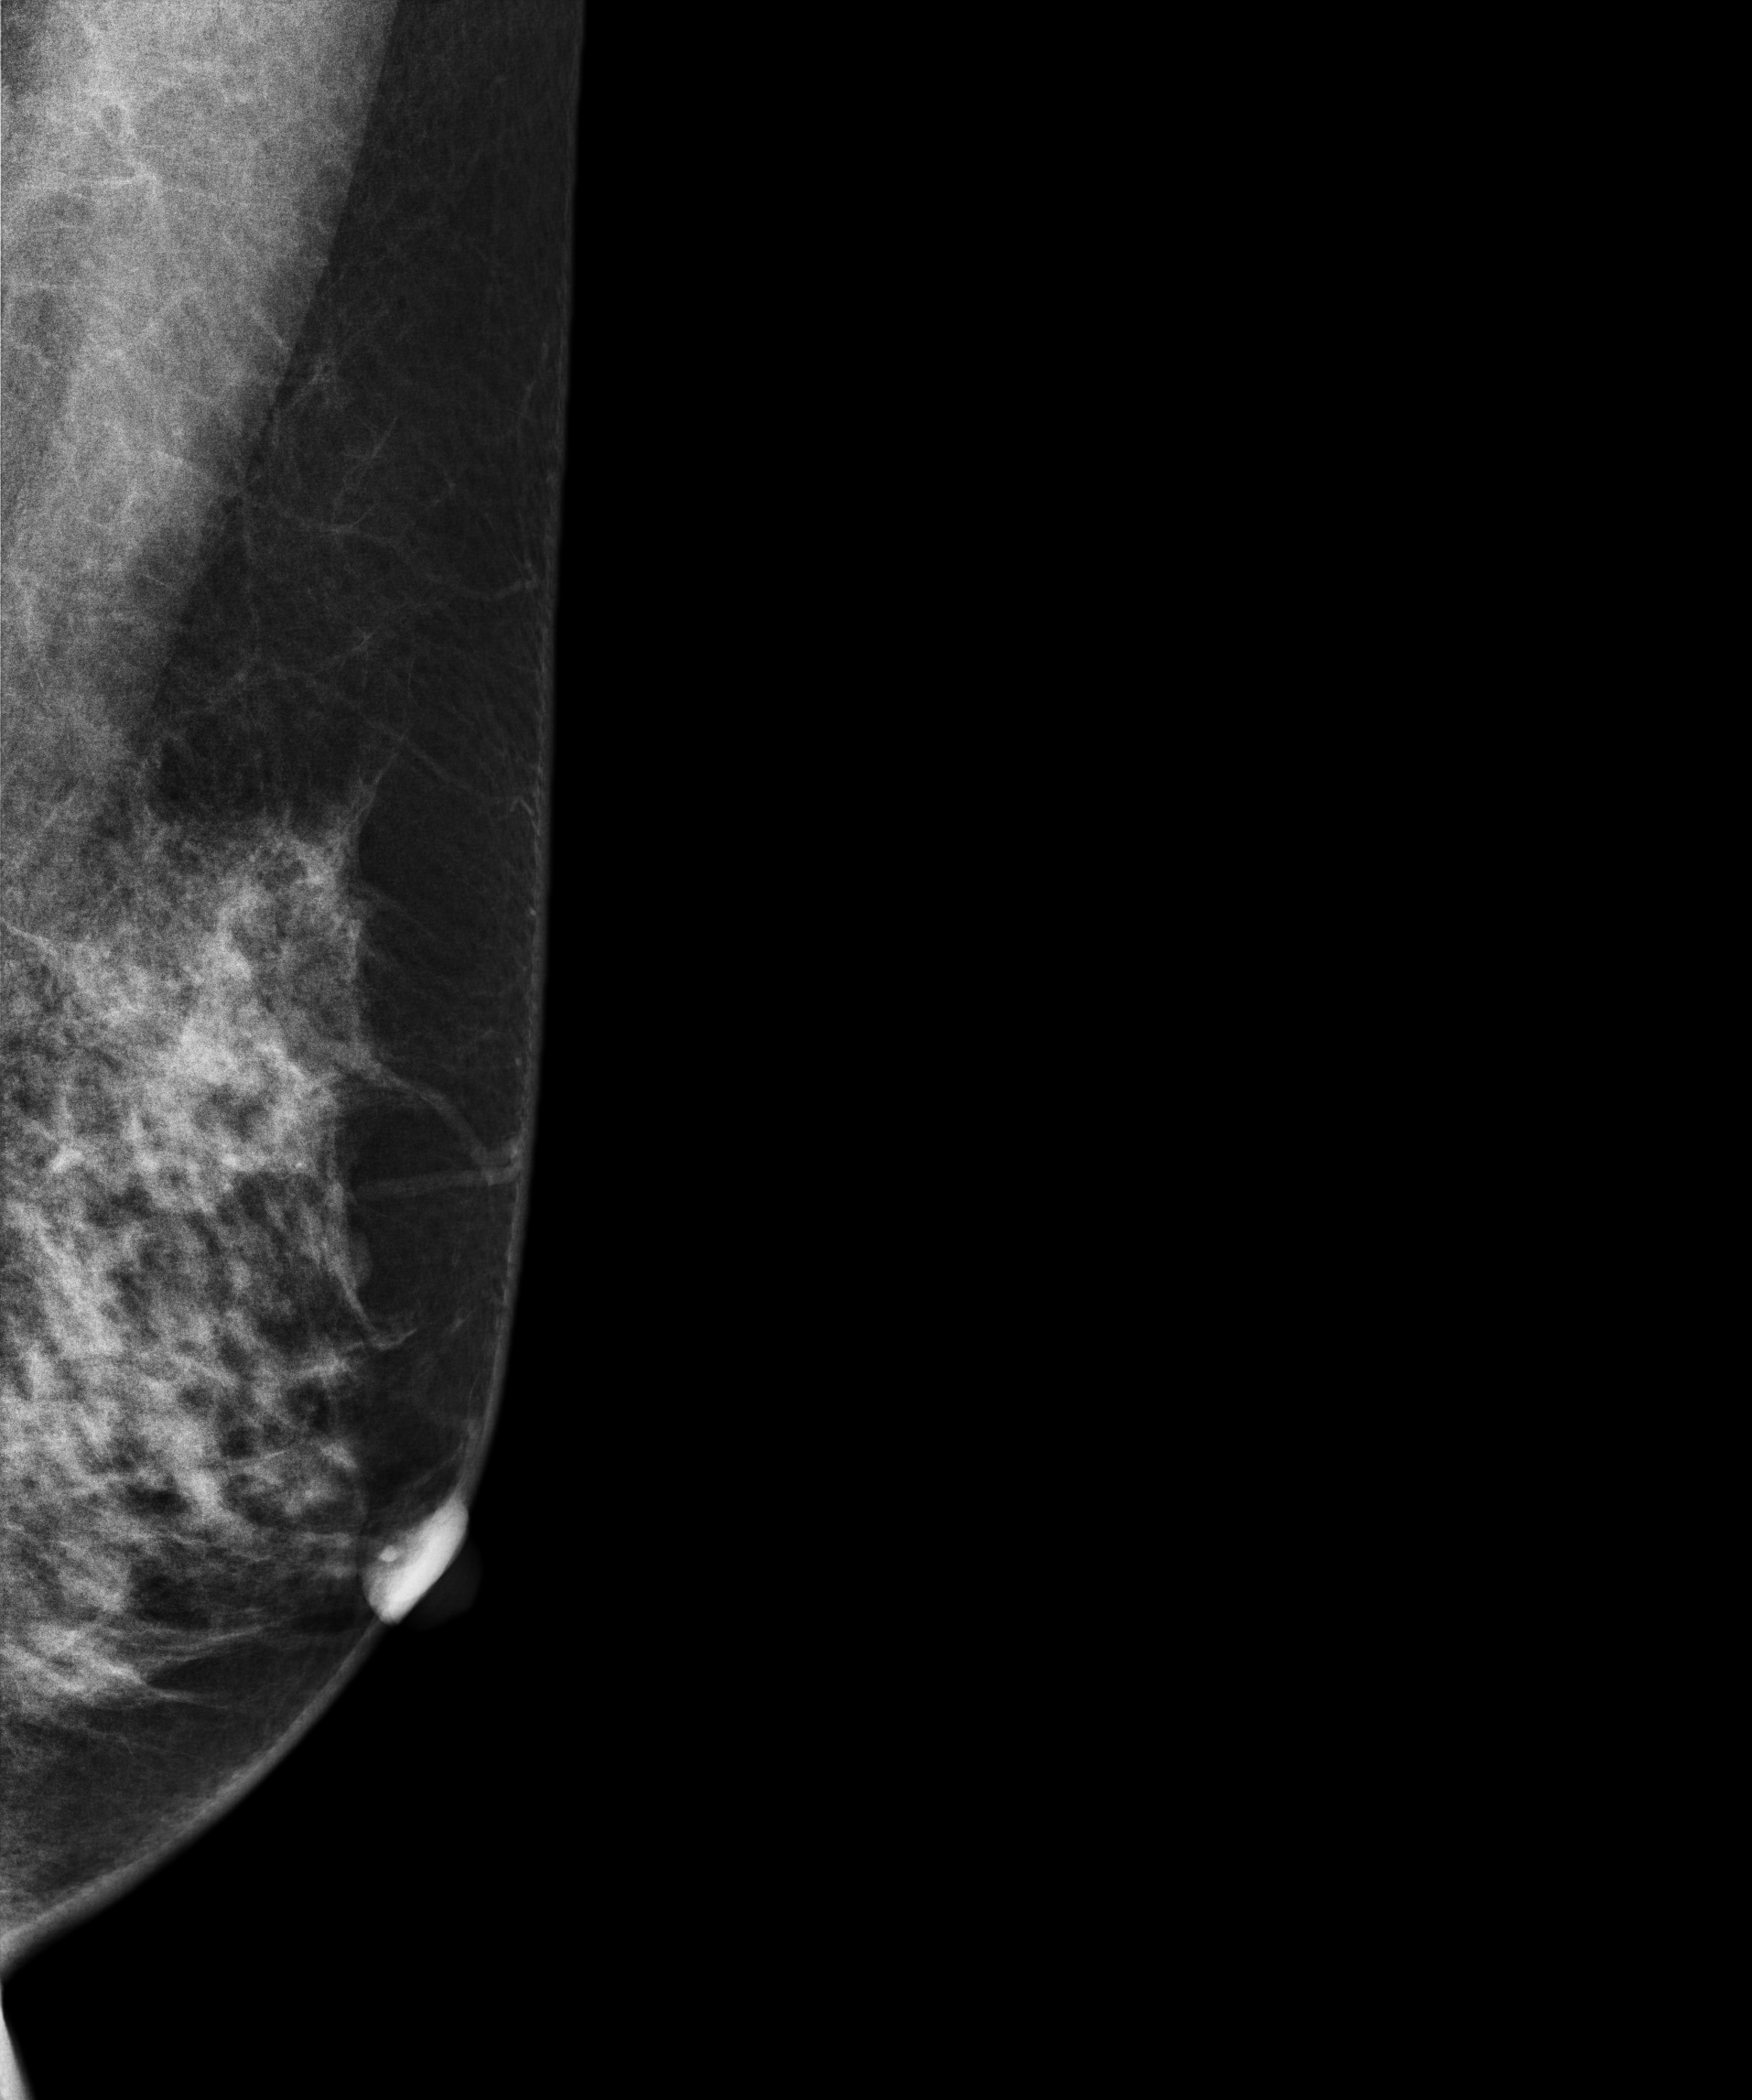
Mammogram, left breast, medio-lateral oblique view. 48 y/o patient.
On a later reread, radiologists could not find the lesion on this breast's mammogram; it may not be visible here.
This breast has a mass and calcifications, biopsy-confirmed malignant. Molecular subtype: triple-negative.